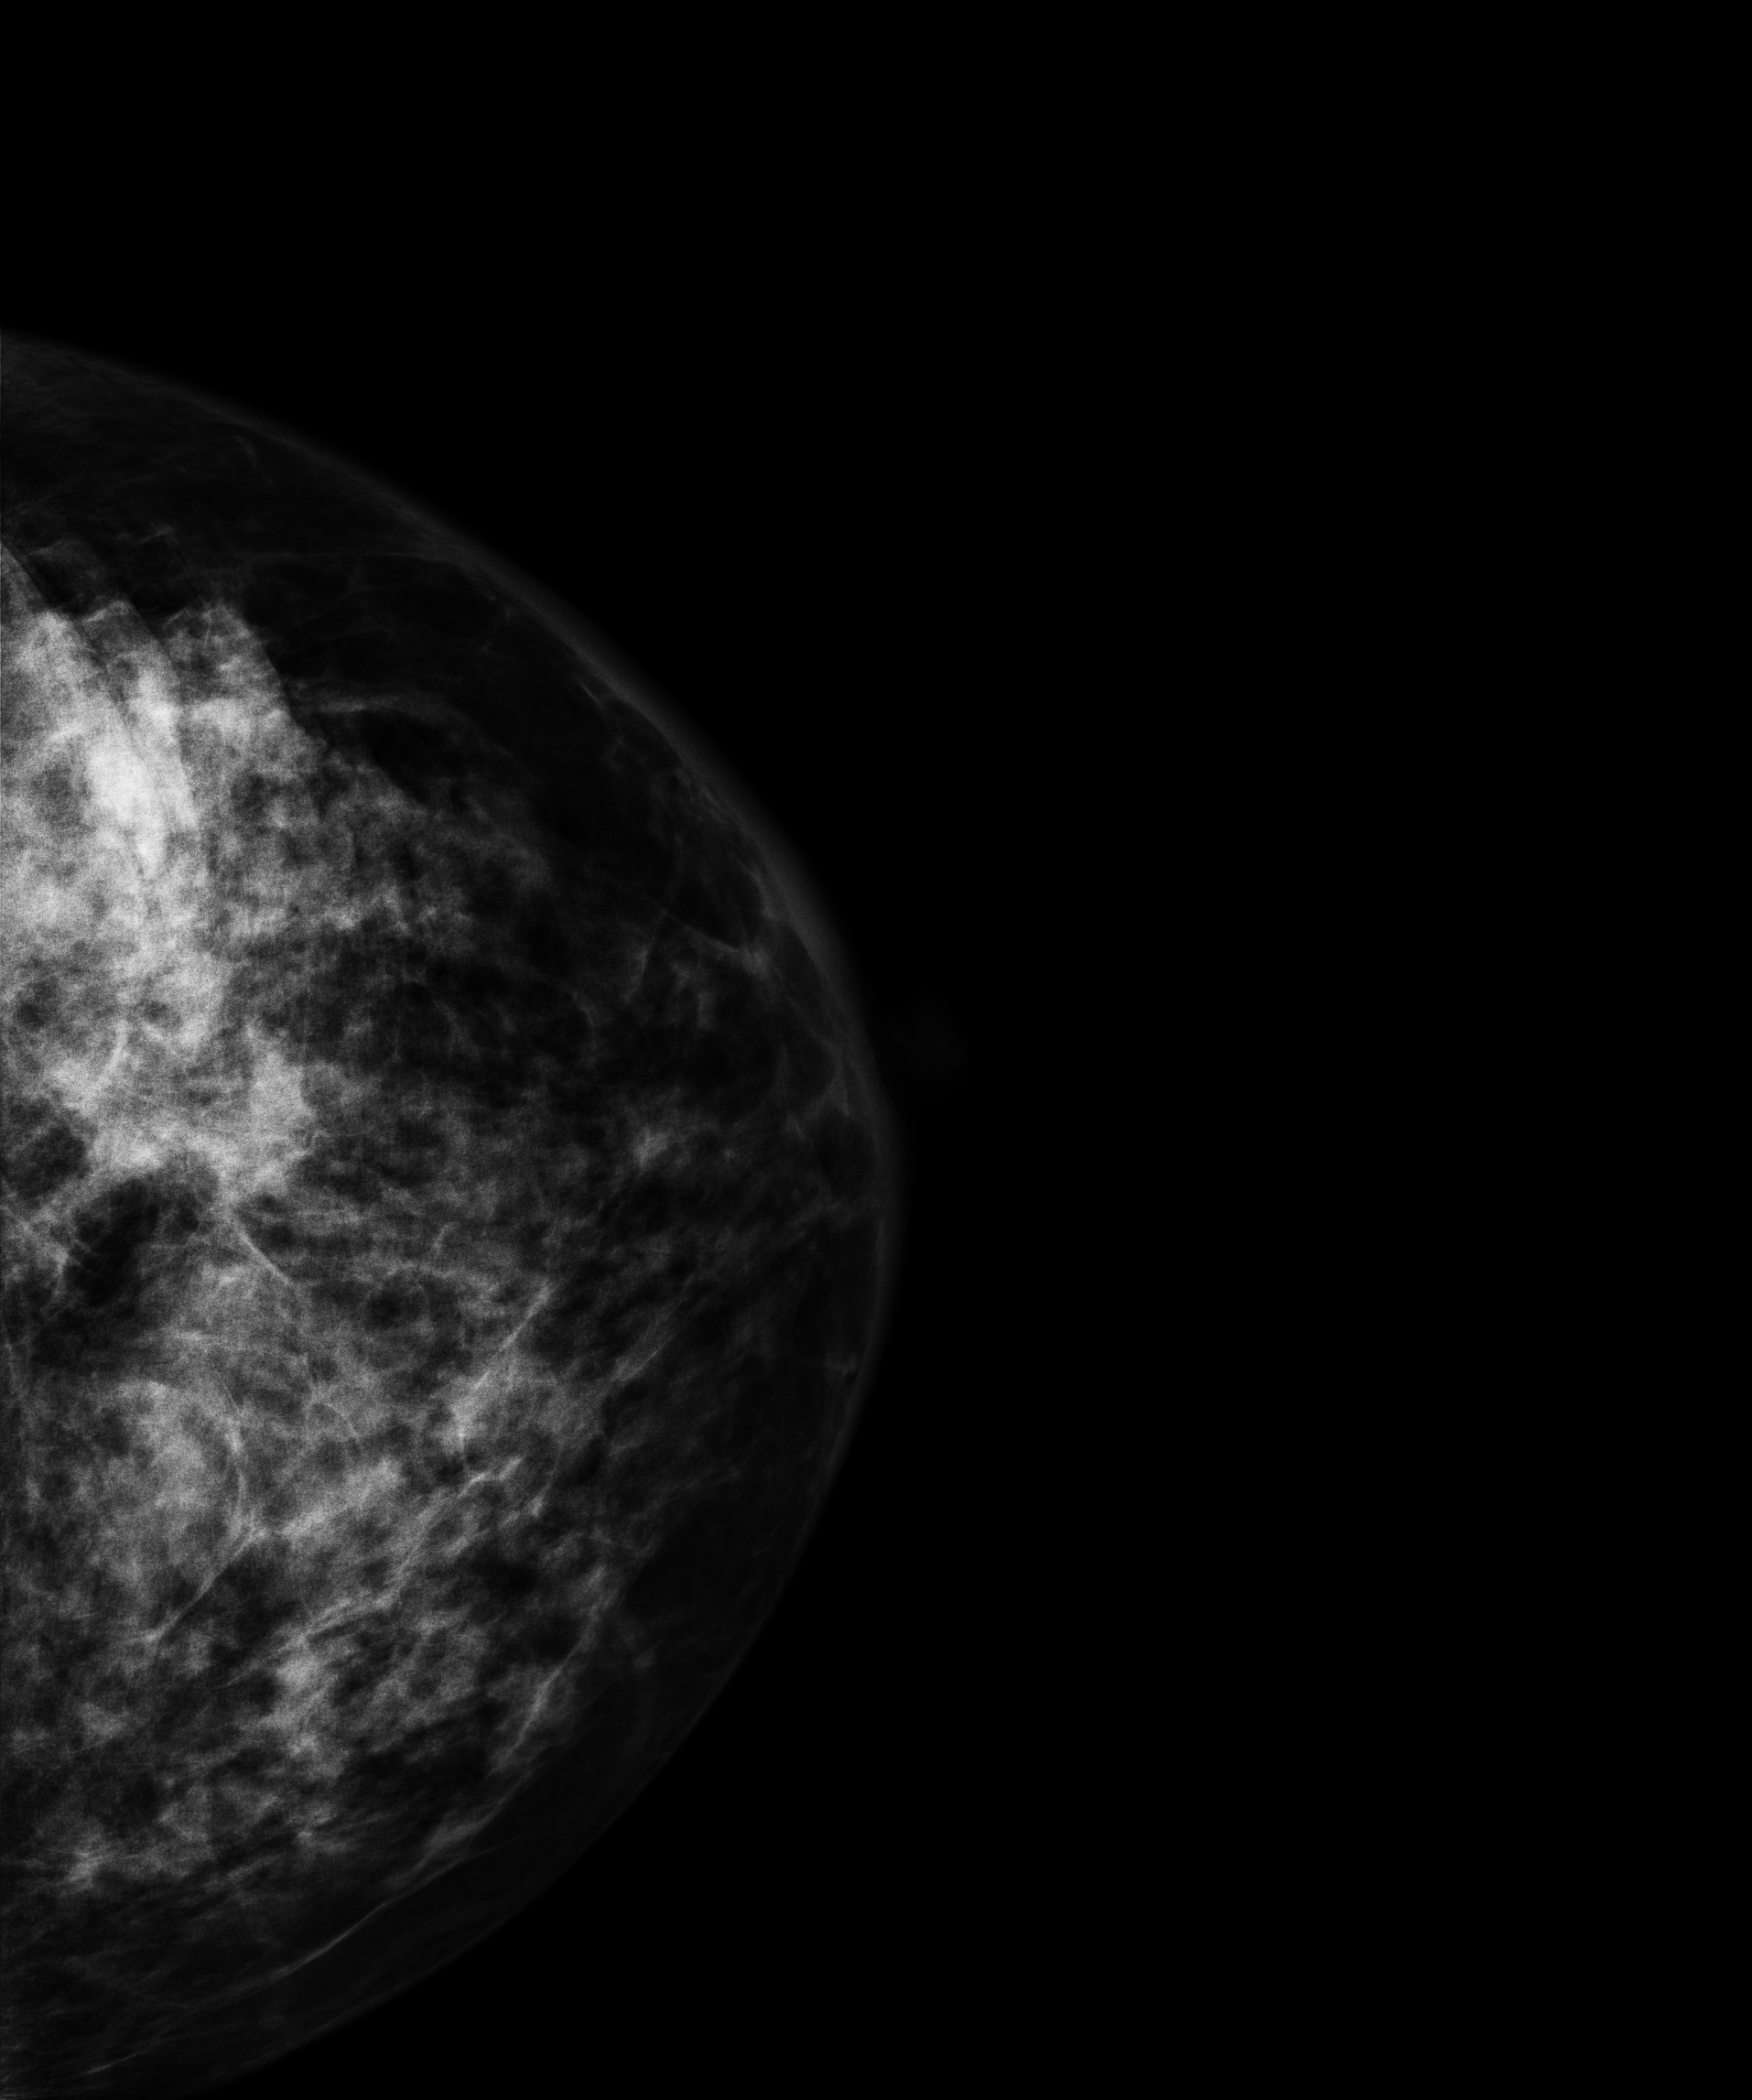
Digital mammography. Left breast, CC projection. 51-year-old patient.
This breast has a mass, pathology-confirmed malignant. Molecular subtype: triple-negative.